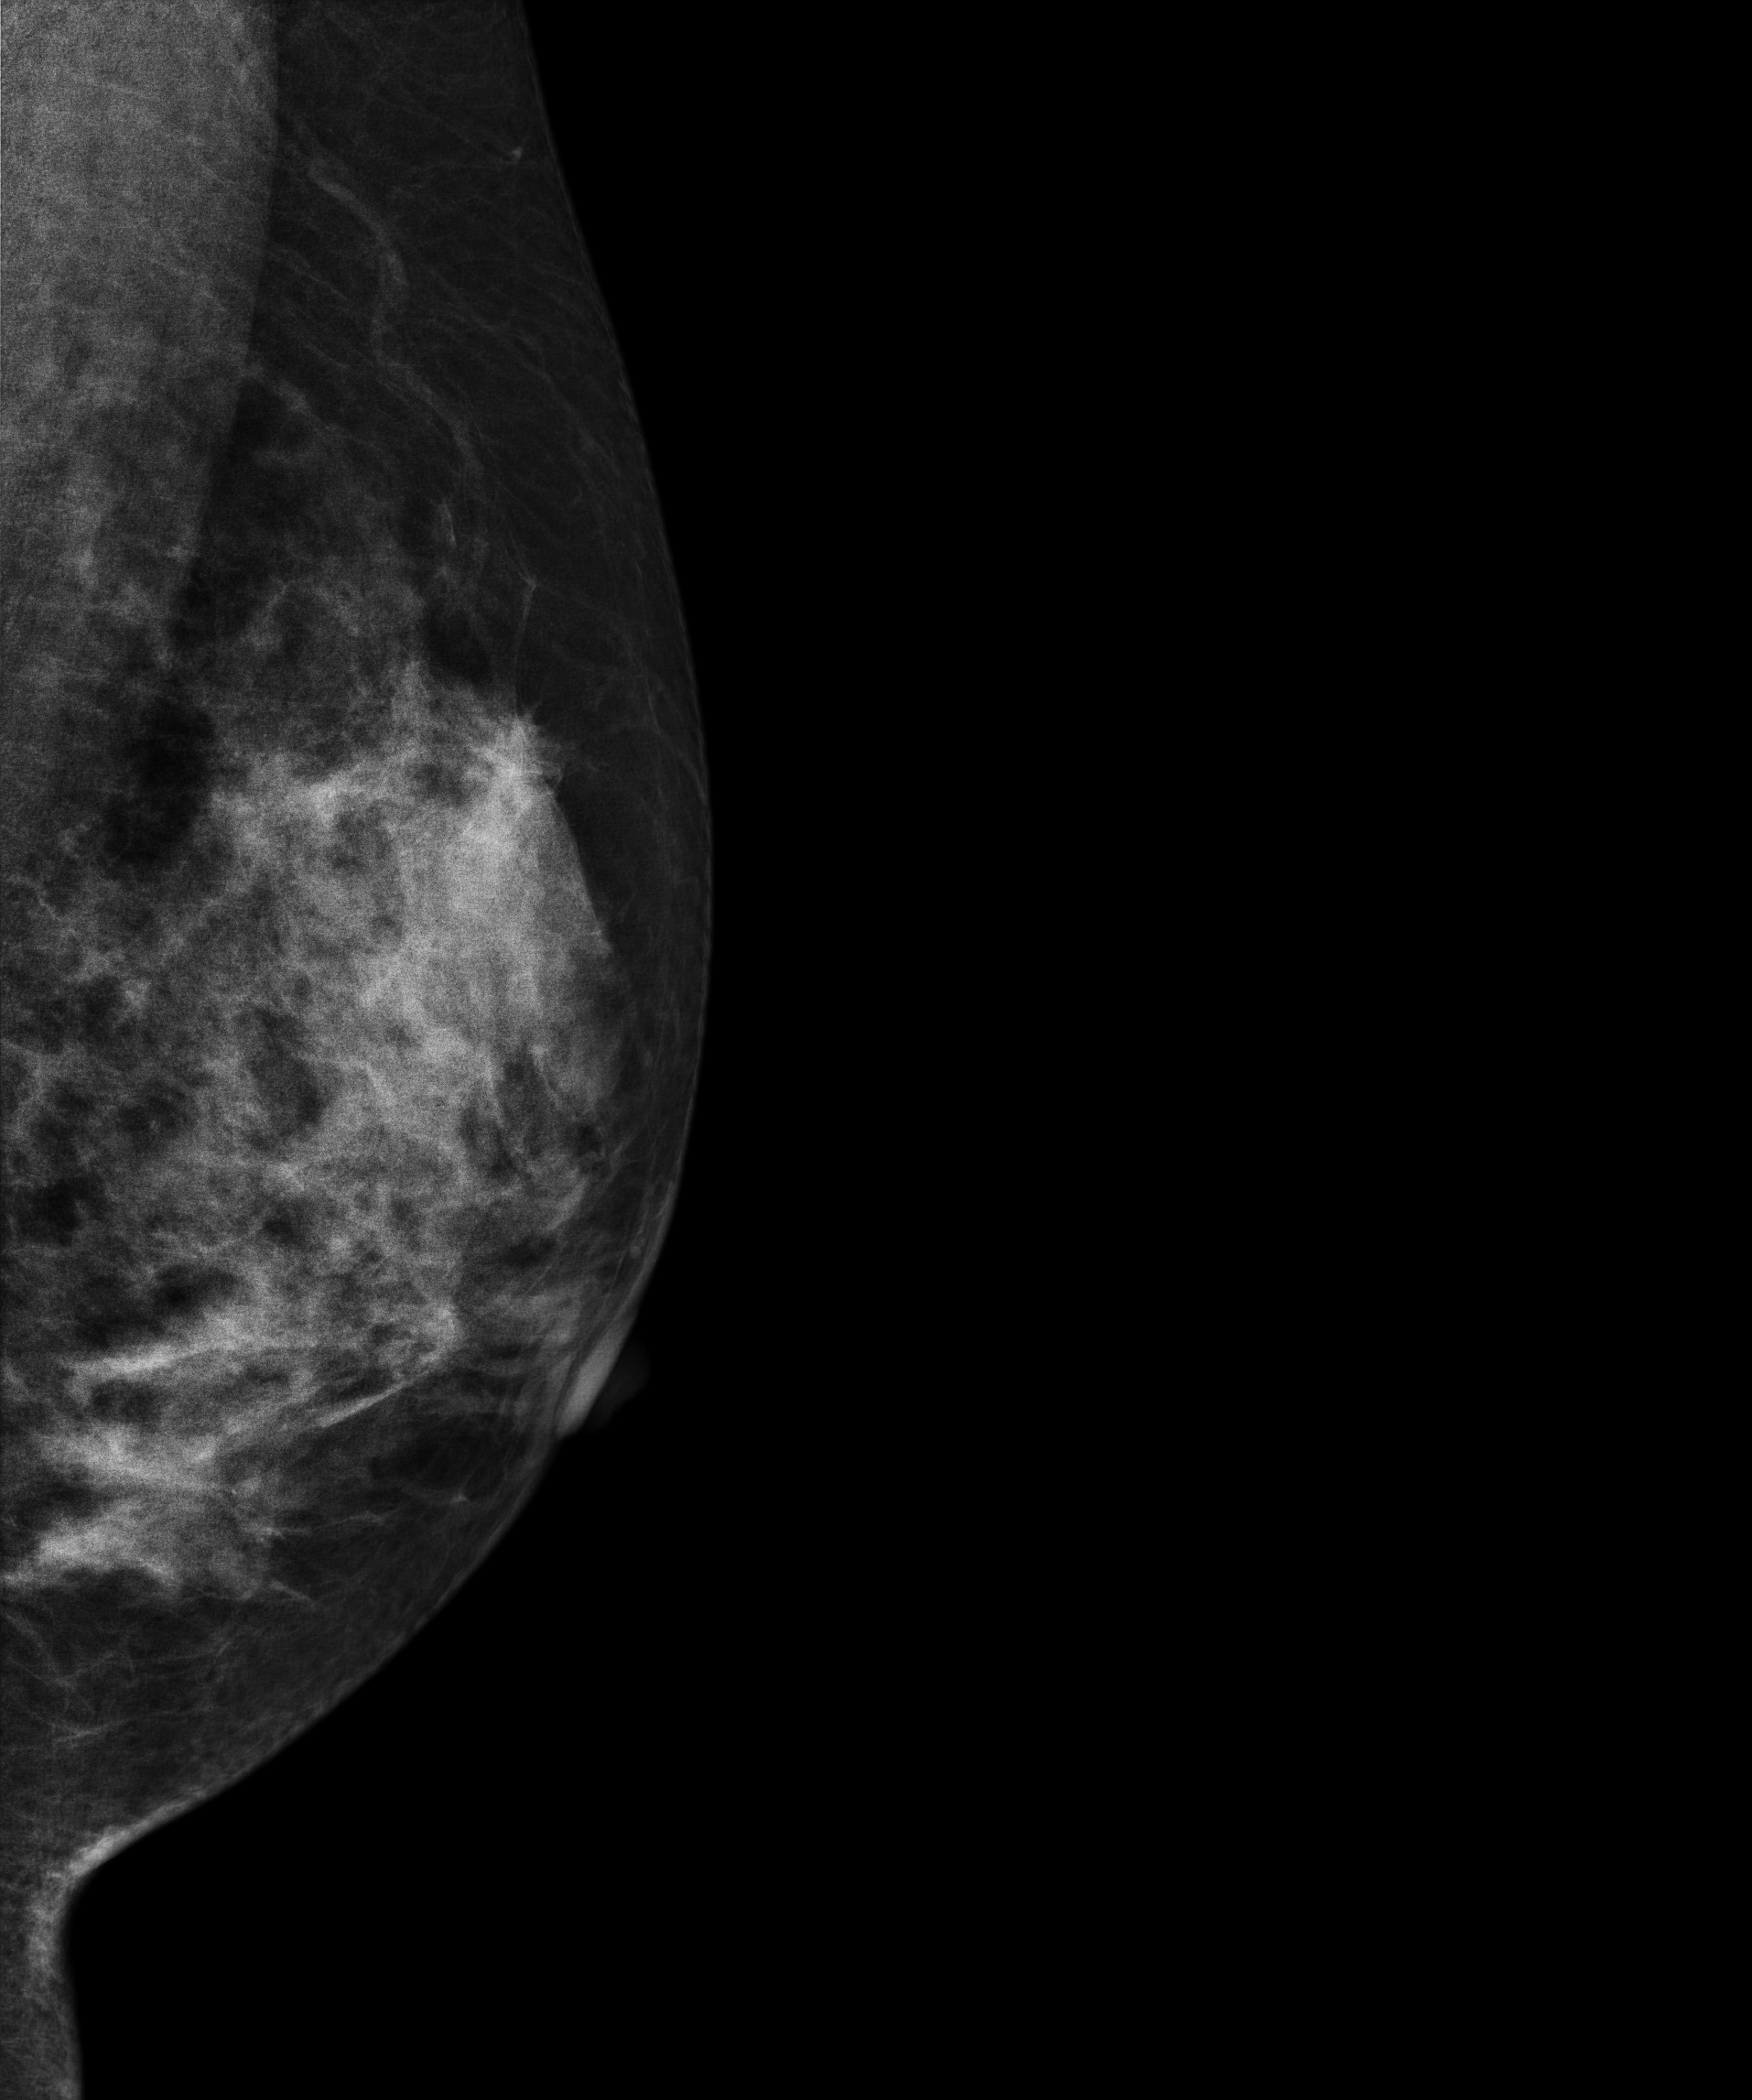
Digital mammography. Left breast, medio-lateral oblique projection. 45 y/o patient.
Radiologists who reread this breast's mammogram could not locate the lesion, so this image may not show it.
This breast has a mass, pathology-confirmed benign.